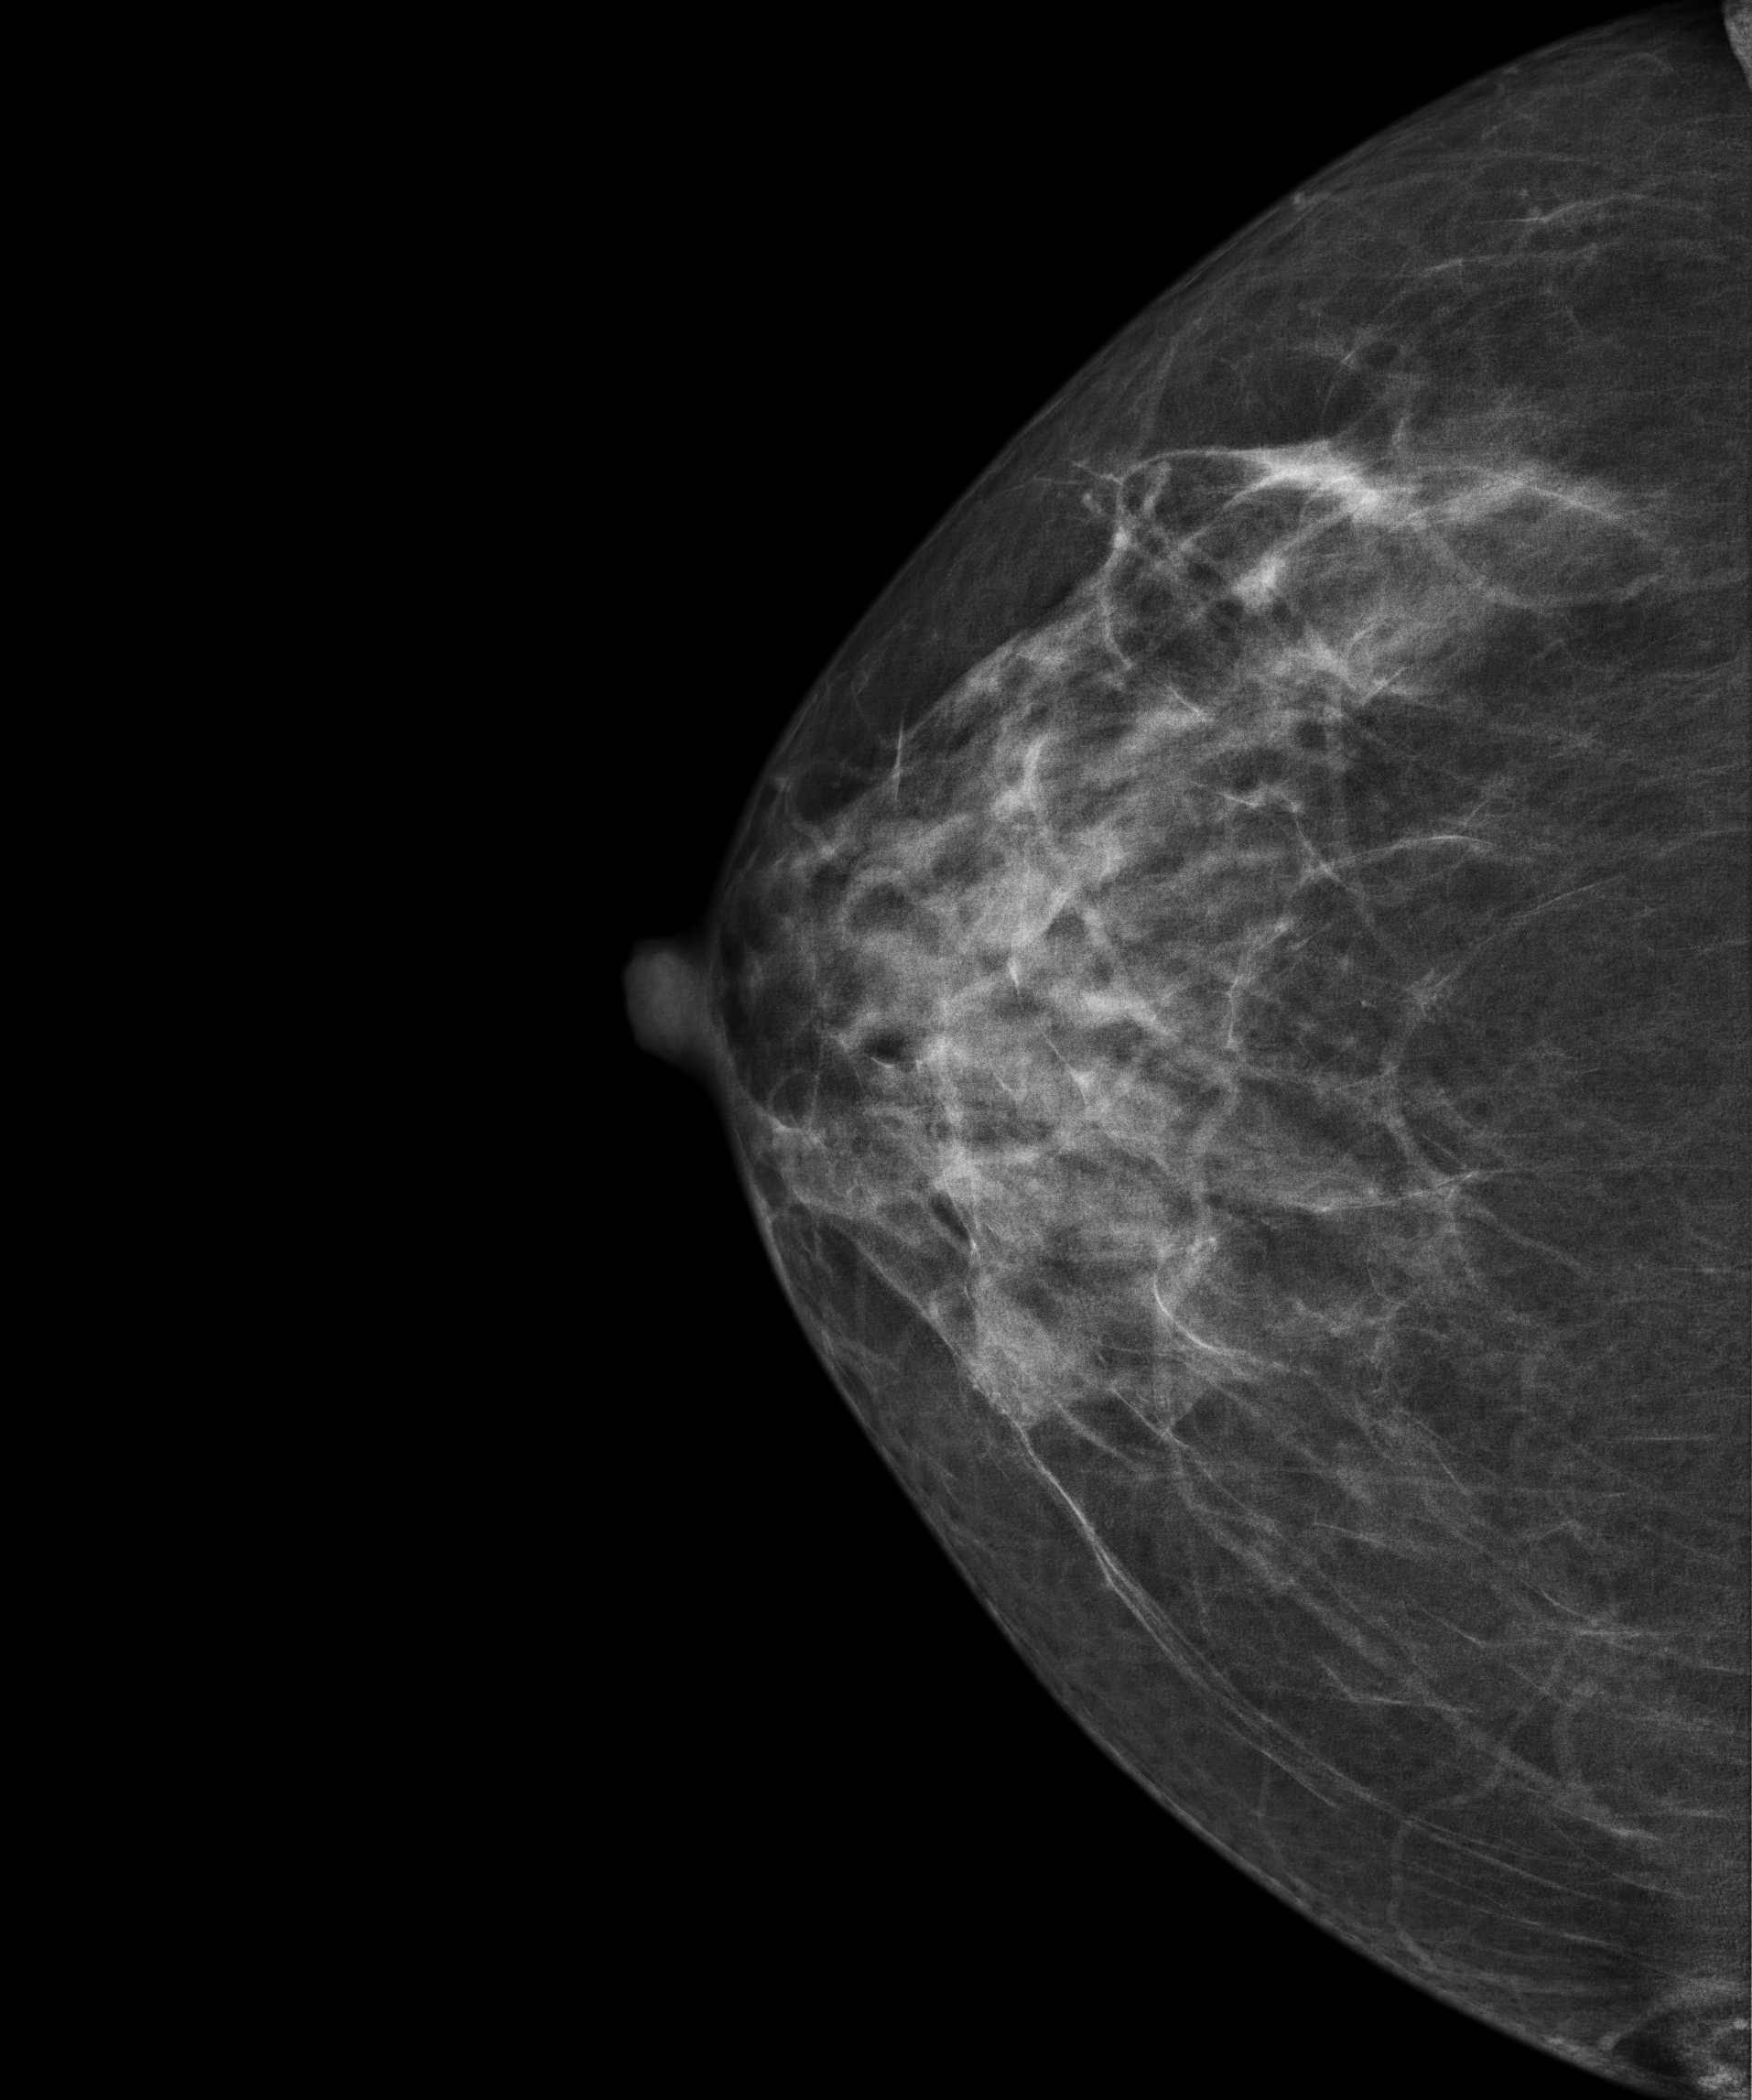
Digital mammography. Right breast, CC projection. Patient age 51.
Contralateral breast — no documented abnormality on this side.